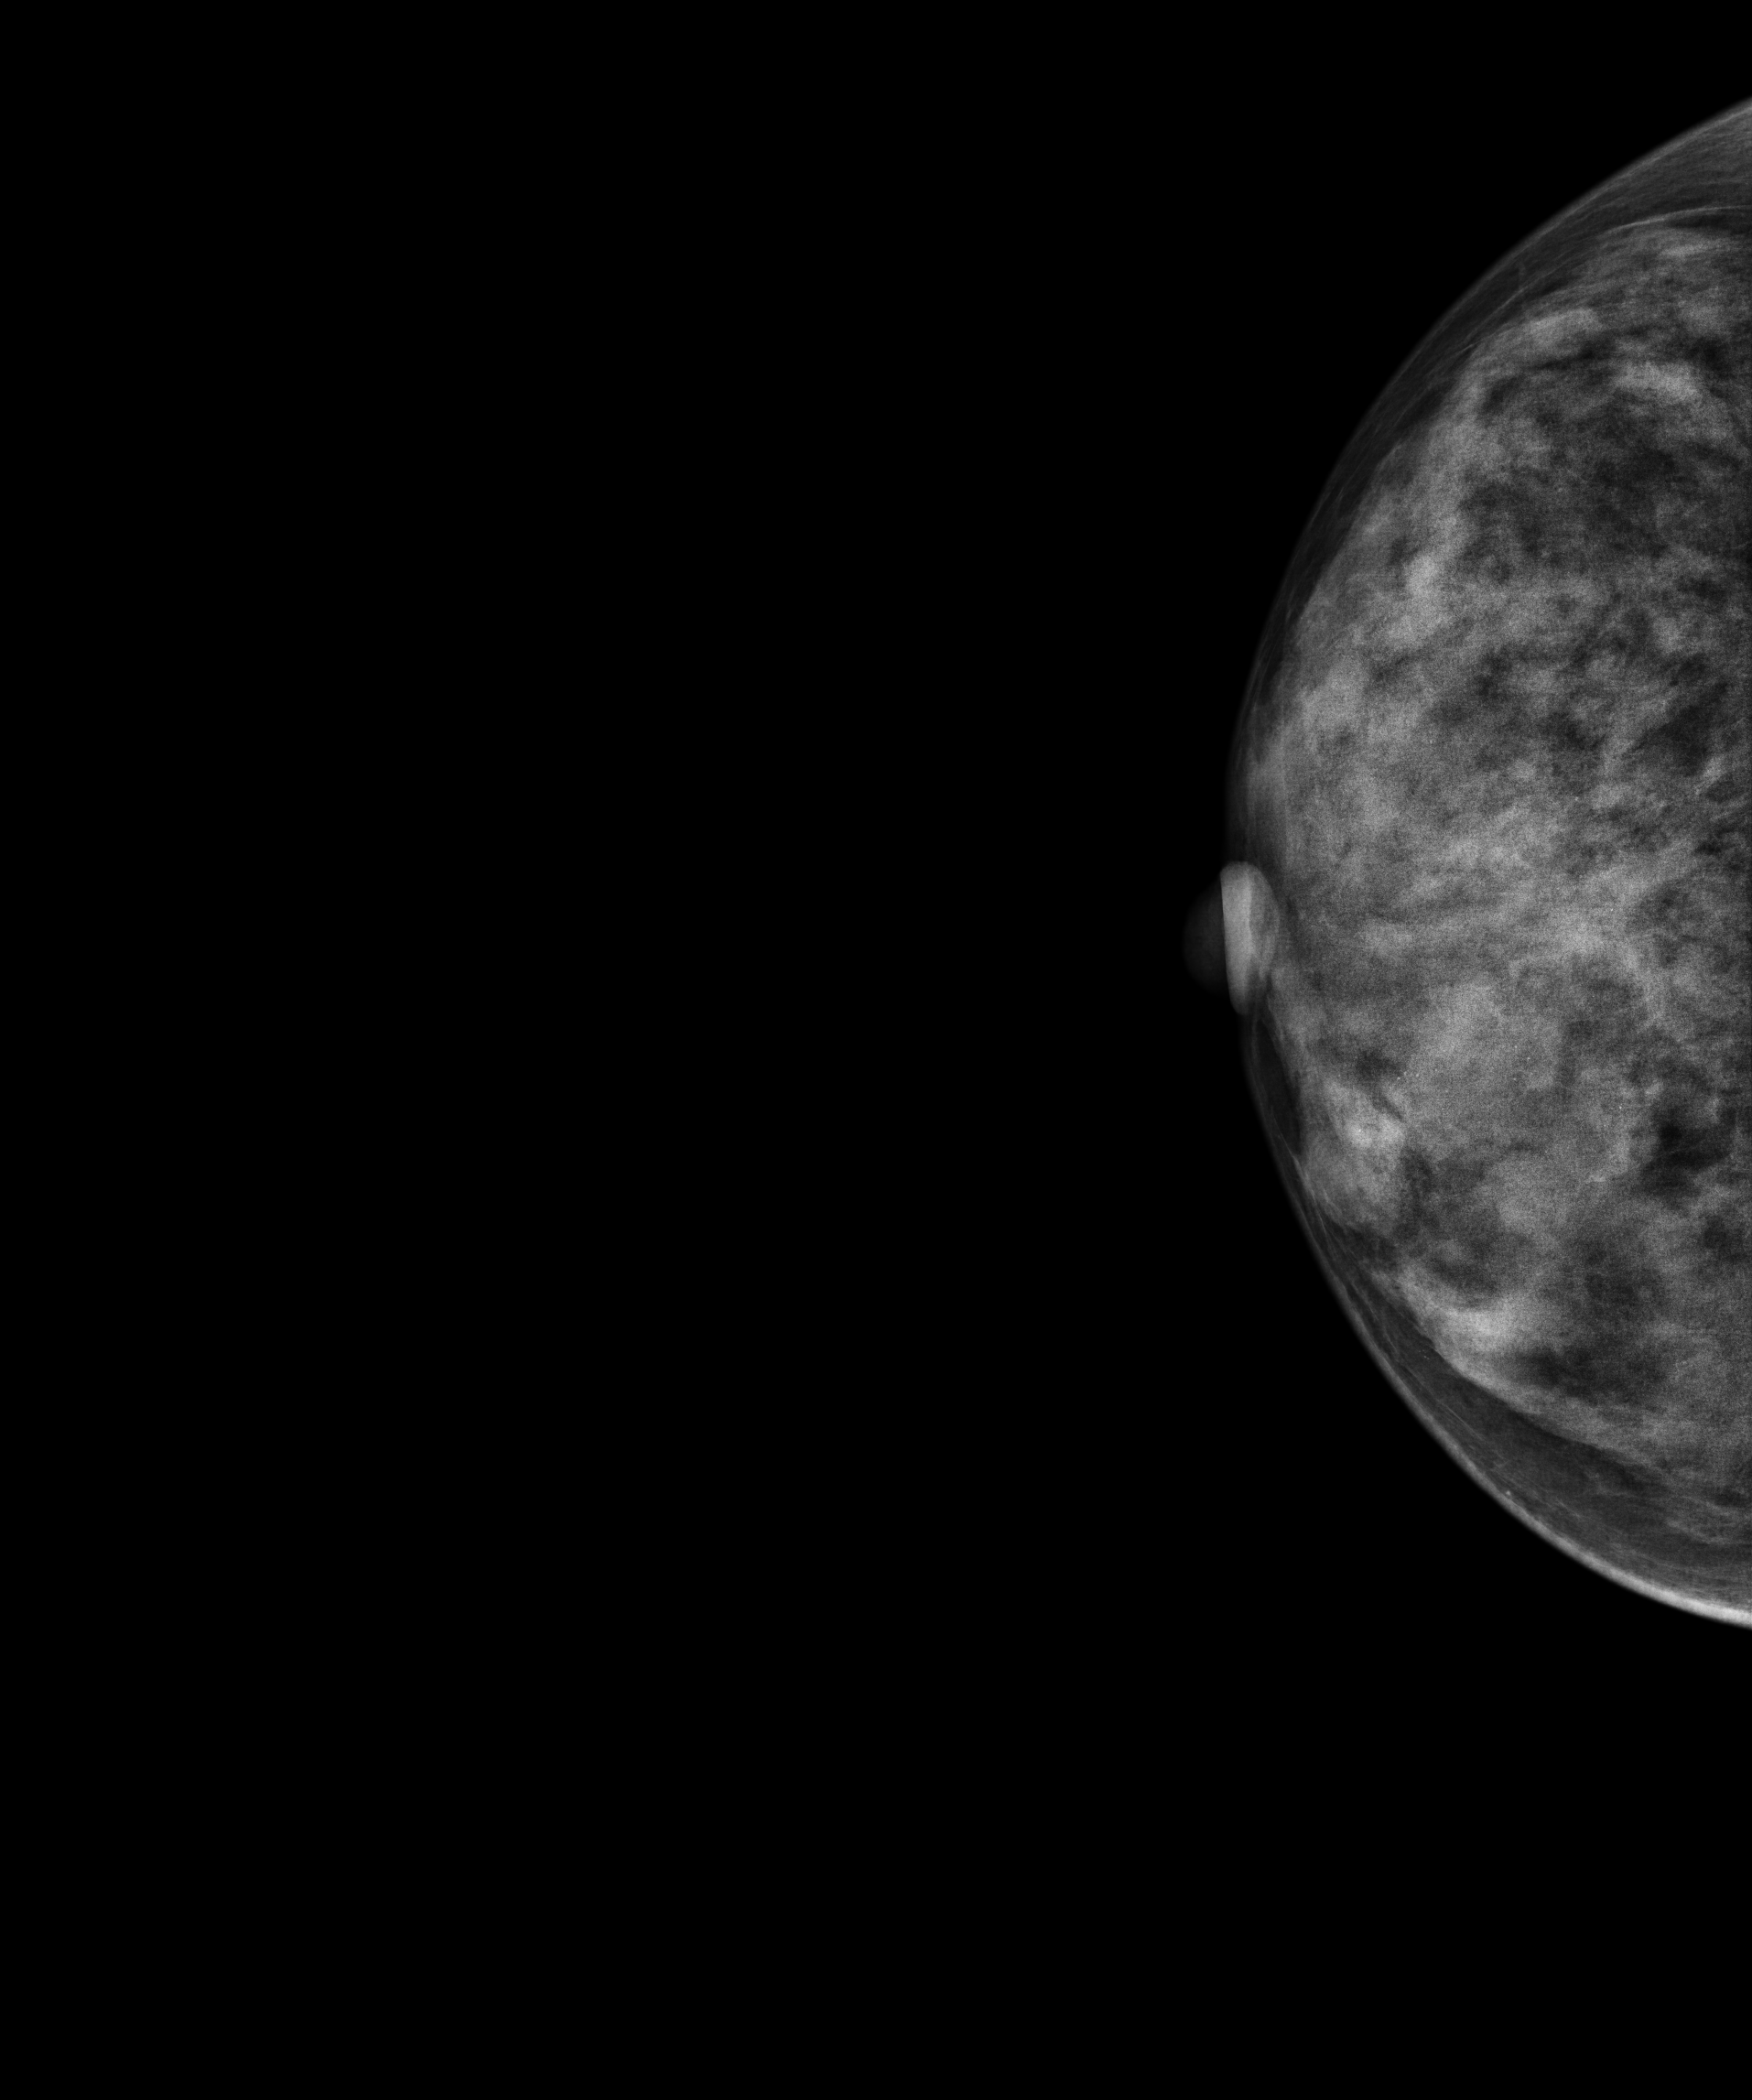
CC mammogram of the right breast. 45 y/o patient.
This breast has a mass and calcifications, biopsy-proven malignant. Molecular subtype: luminal B.